Right-breast mammogram, medio-lateral oblique. Patient age 49.
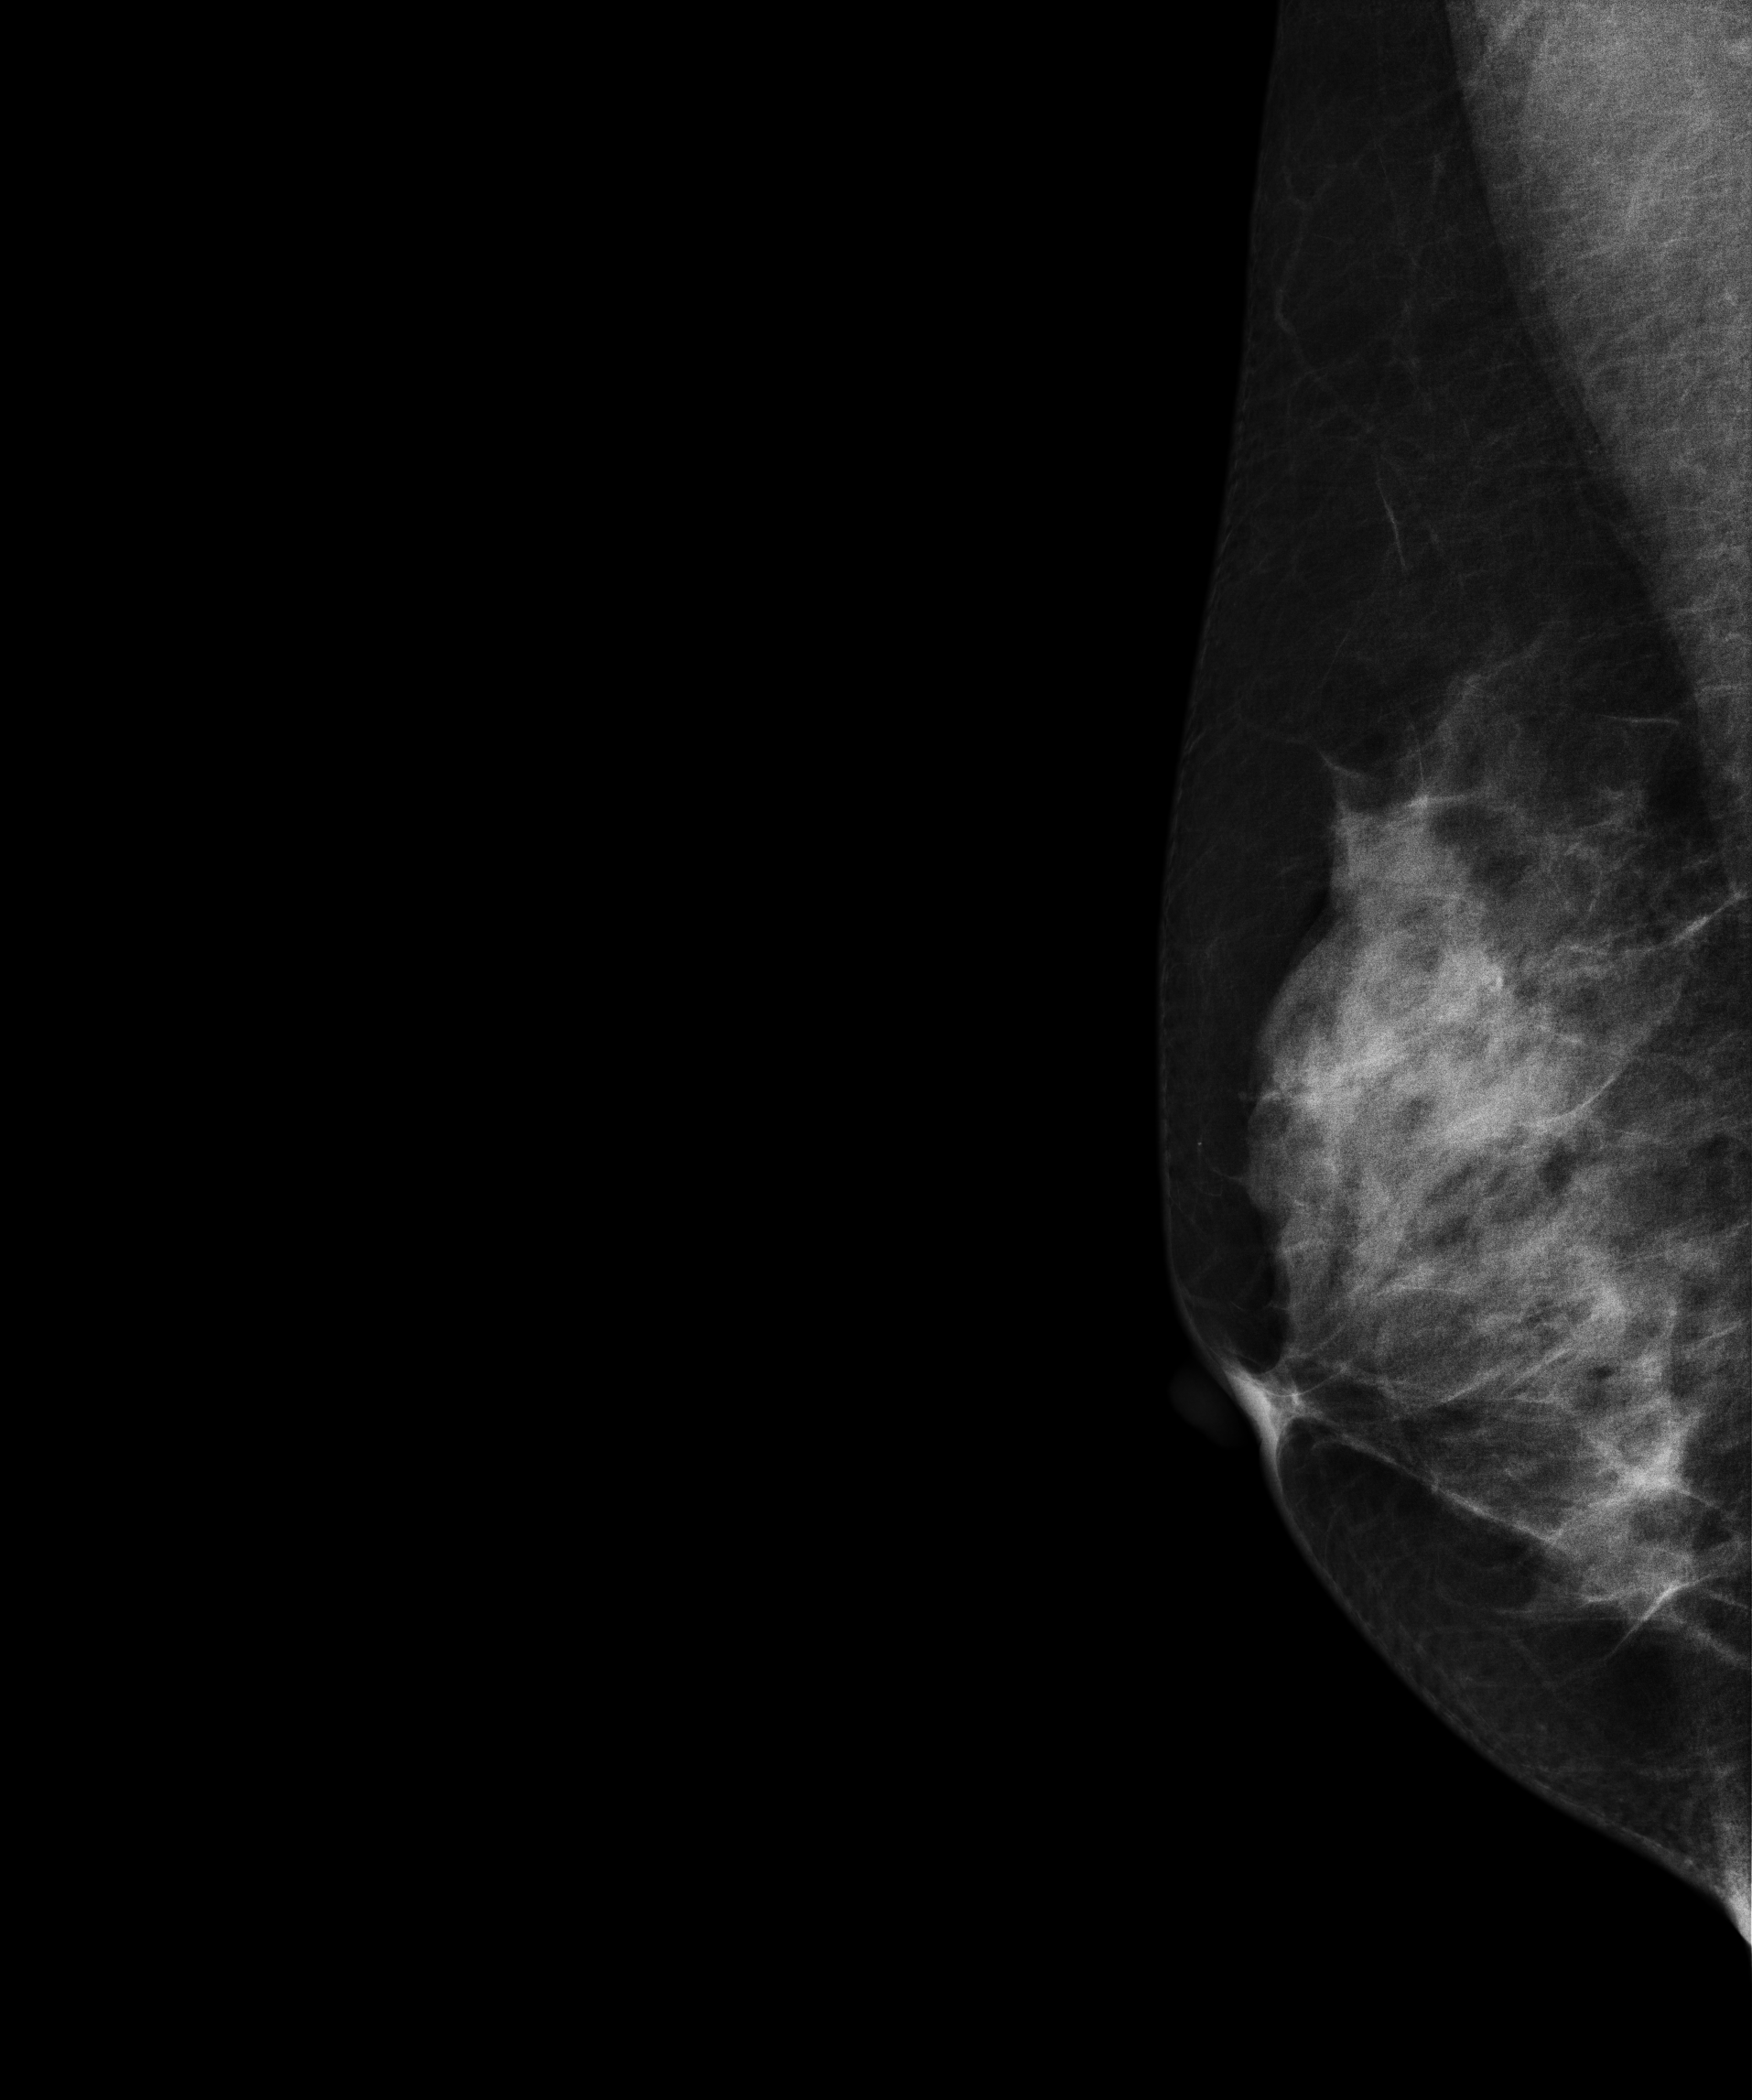
Contralateral breast — no documented abnormality on this side.